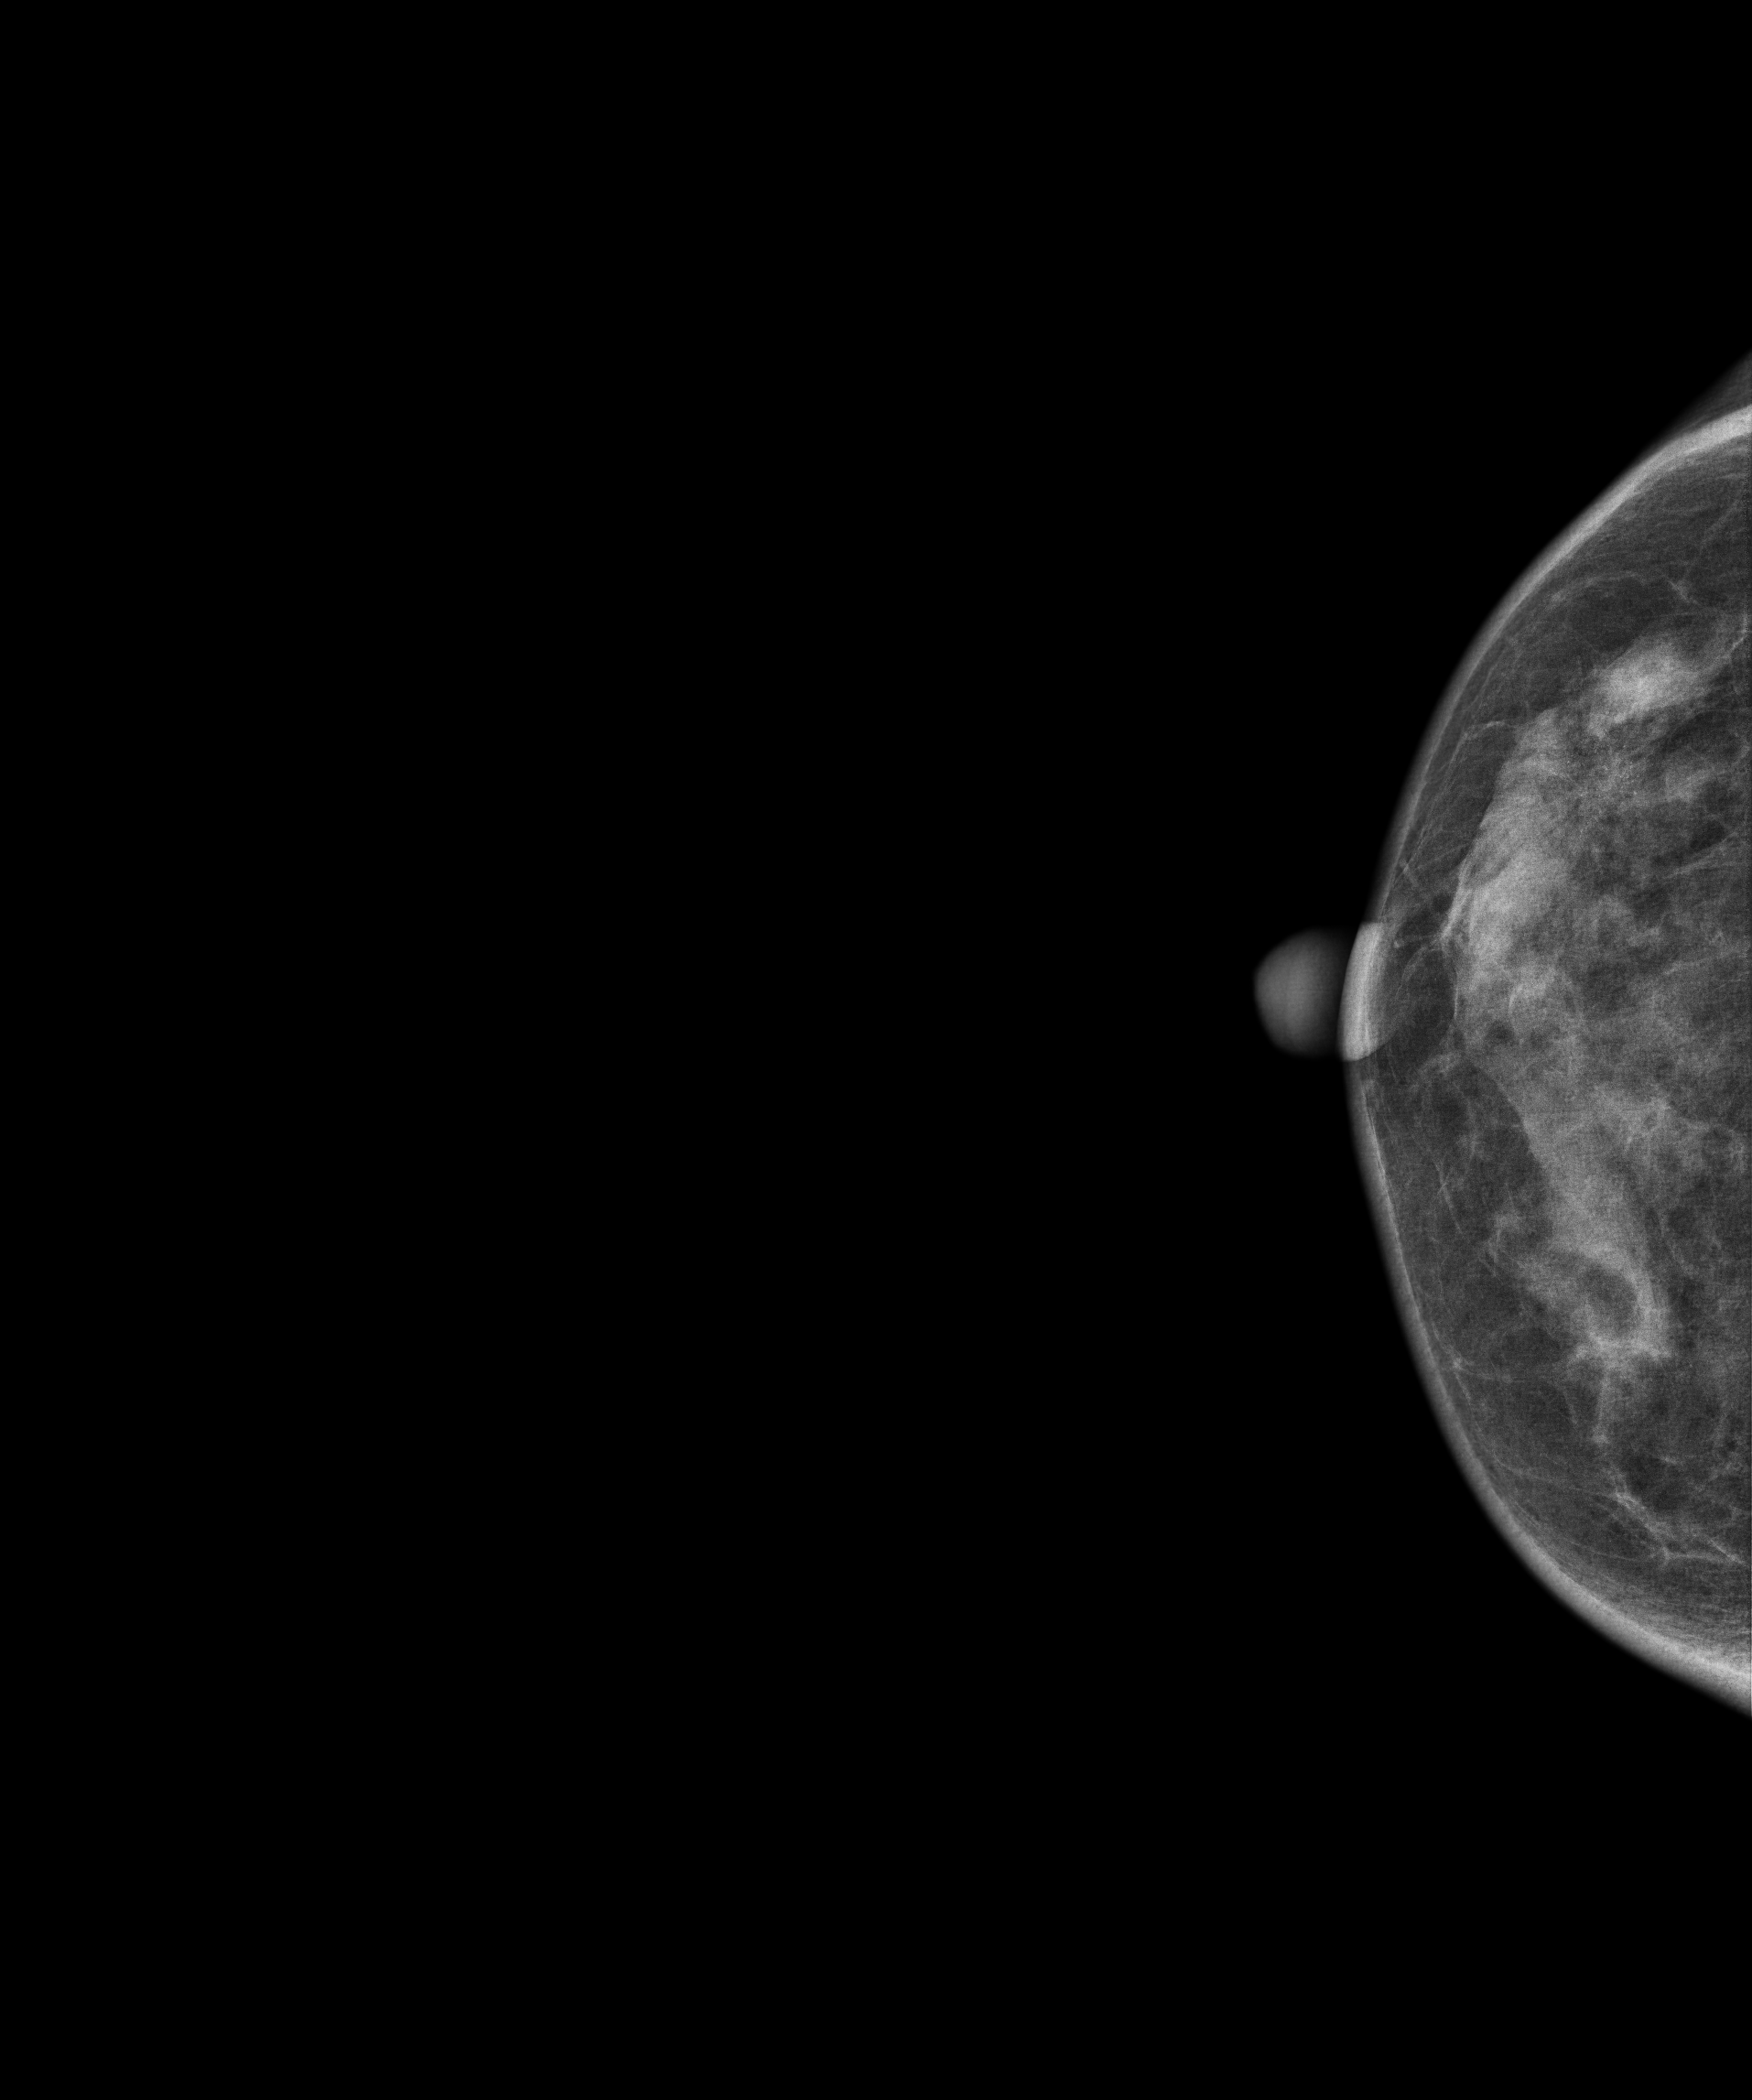
CC mammogram of the right breast. 51 y/o patient.
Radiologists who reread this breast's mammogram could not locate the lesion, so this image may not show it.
This breast has a mass, histologically confirmed malignant. Molecular subtype: luminal B.